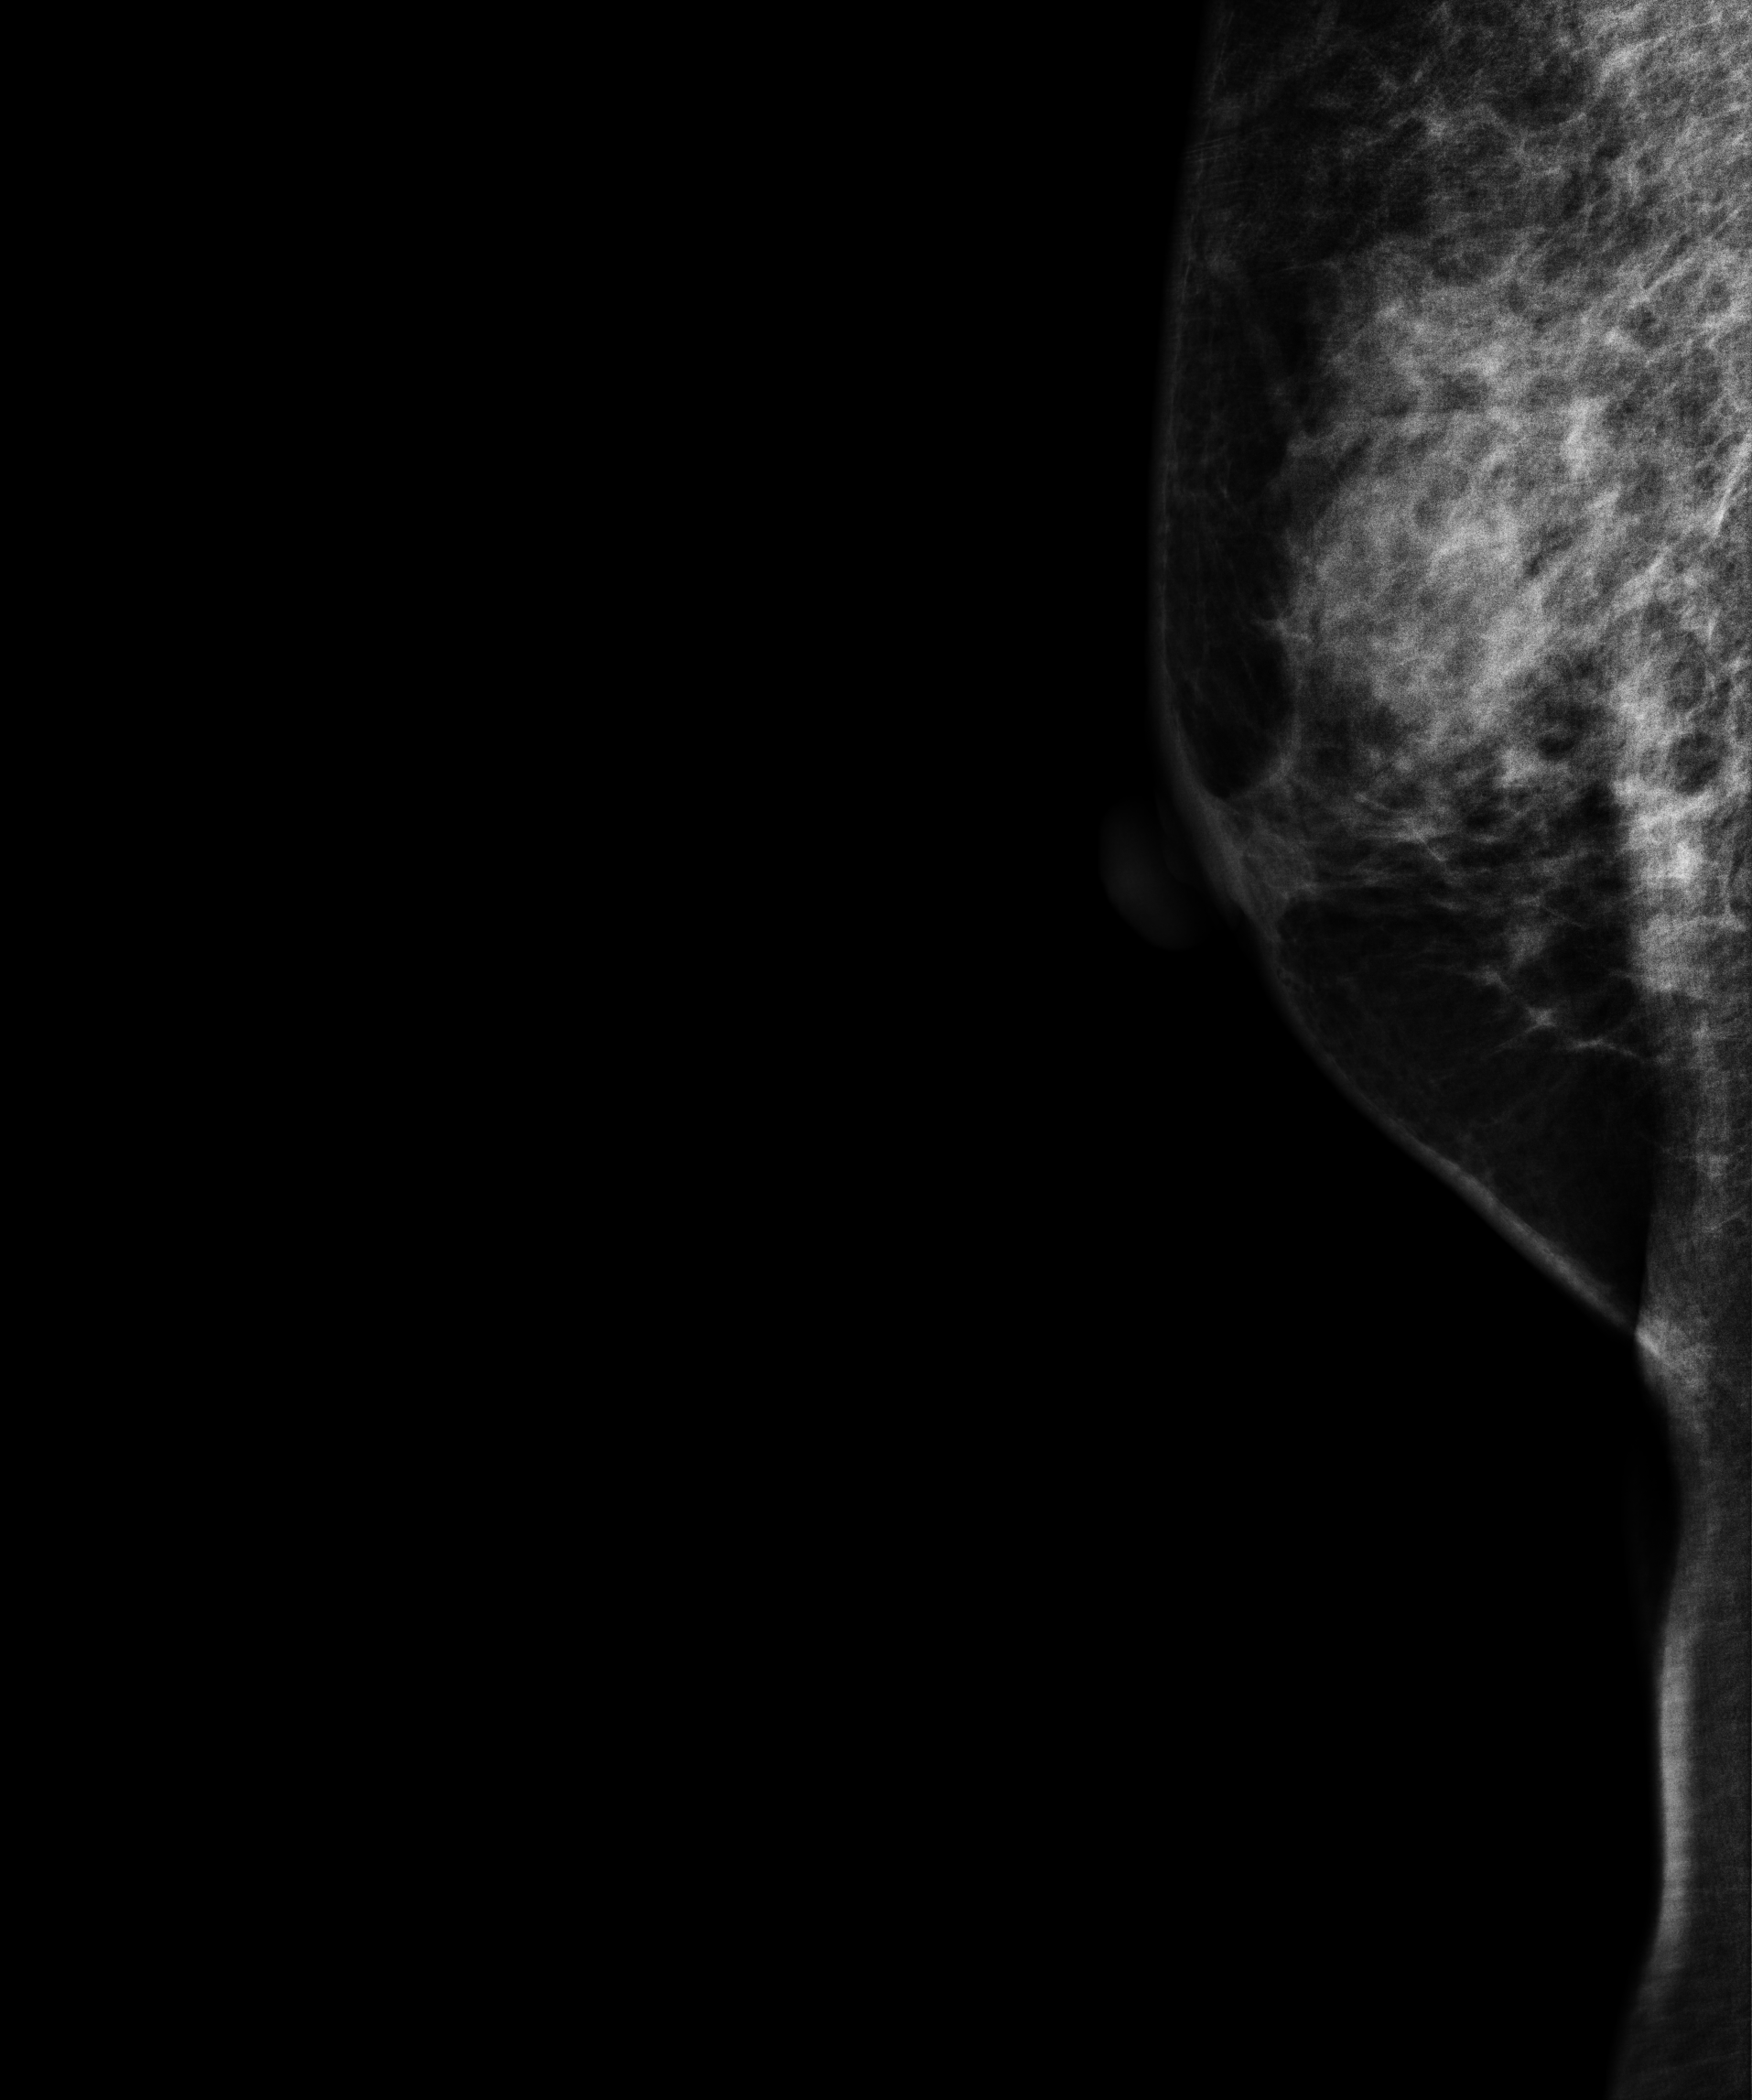
Mammogram, right breast, medio-lateral oblique view. 59 y/o patient.
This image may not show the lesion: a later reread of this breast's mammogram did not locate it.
This breast has a mass, biopsy-confirmed malignant.